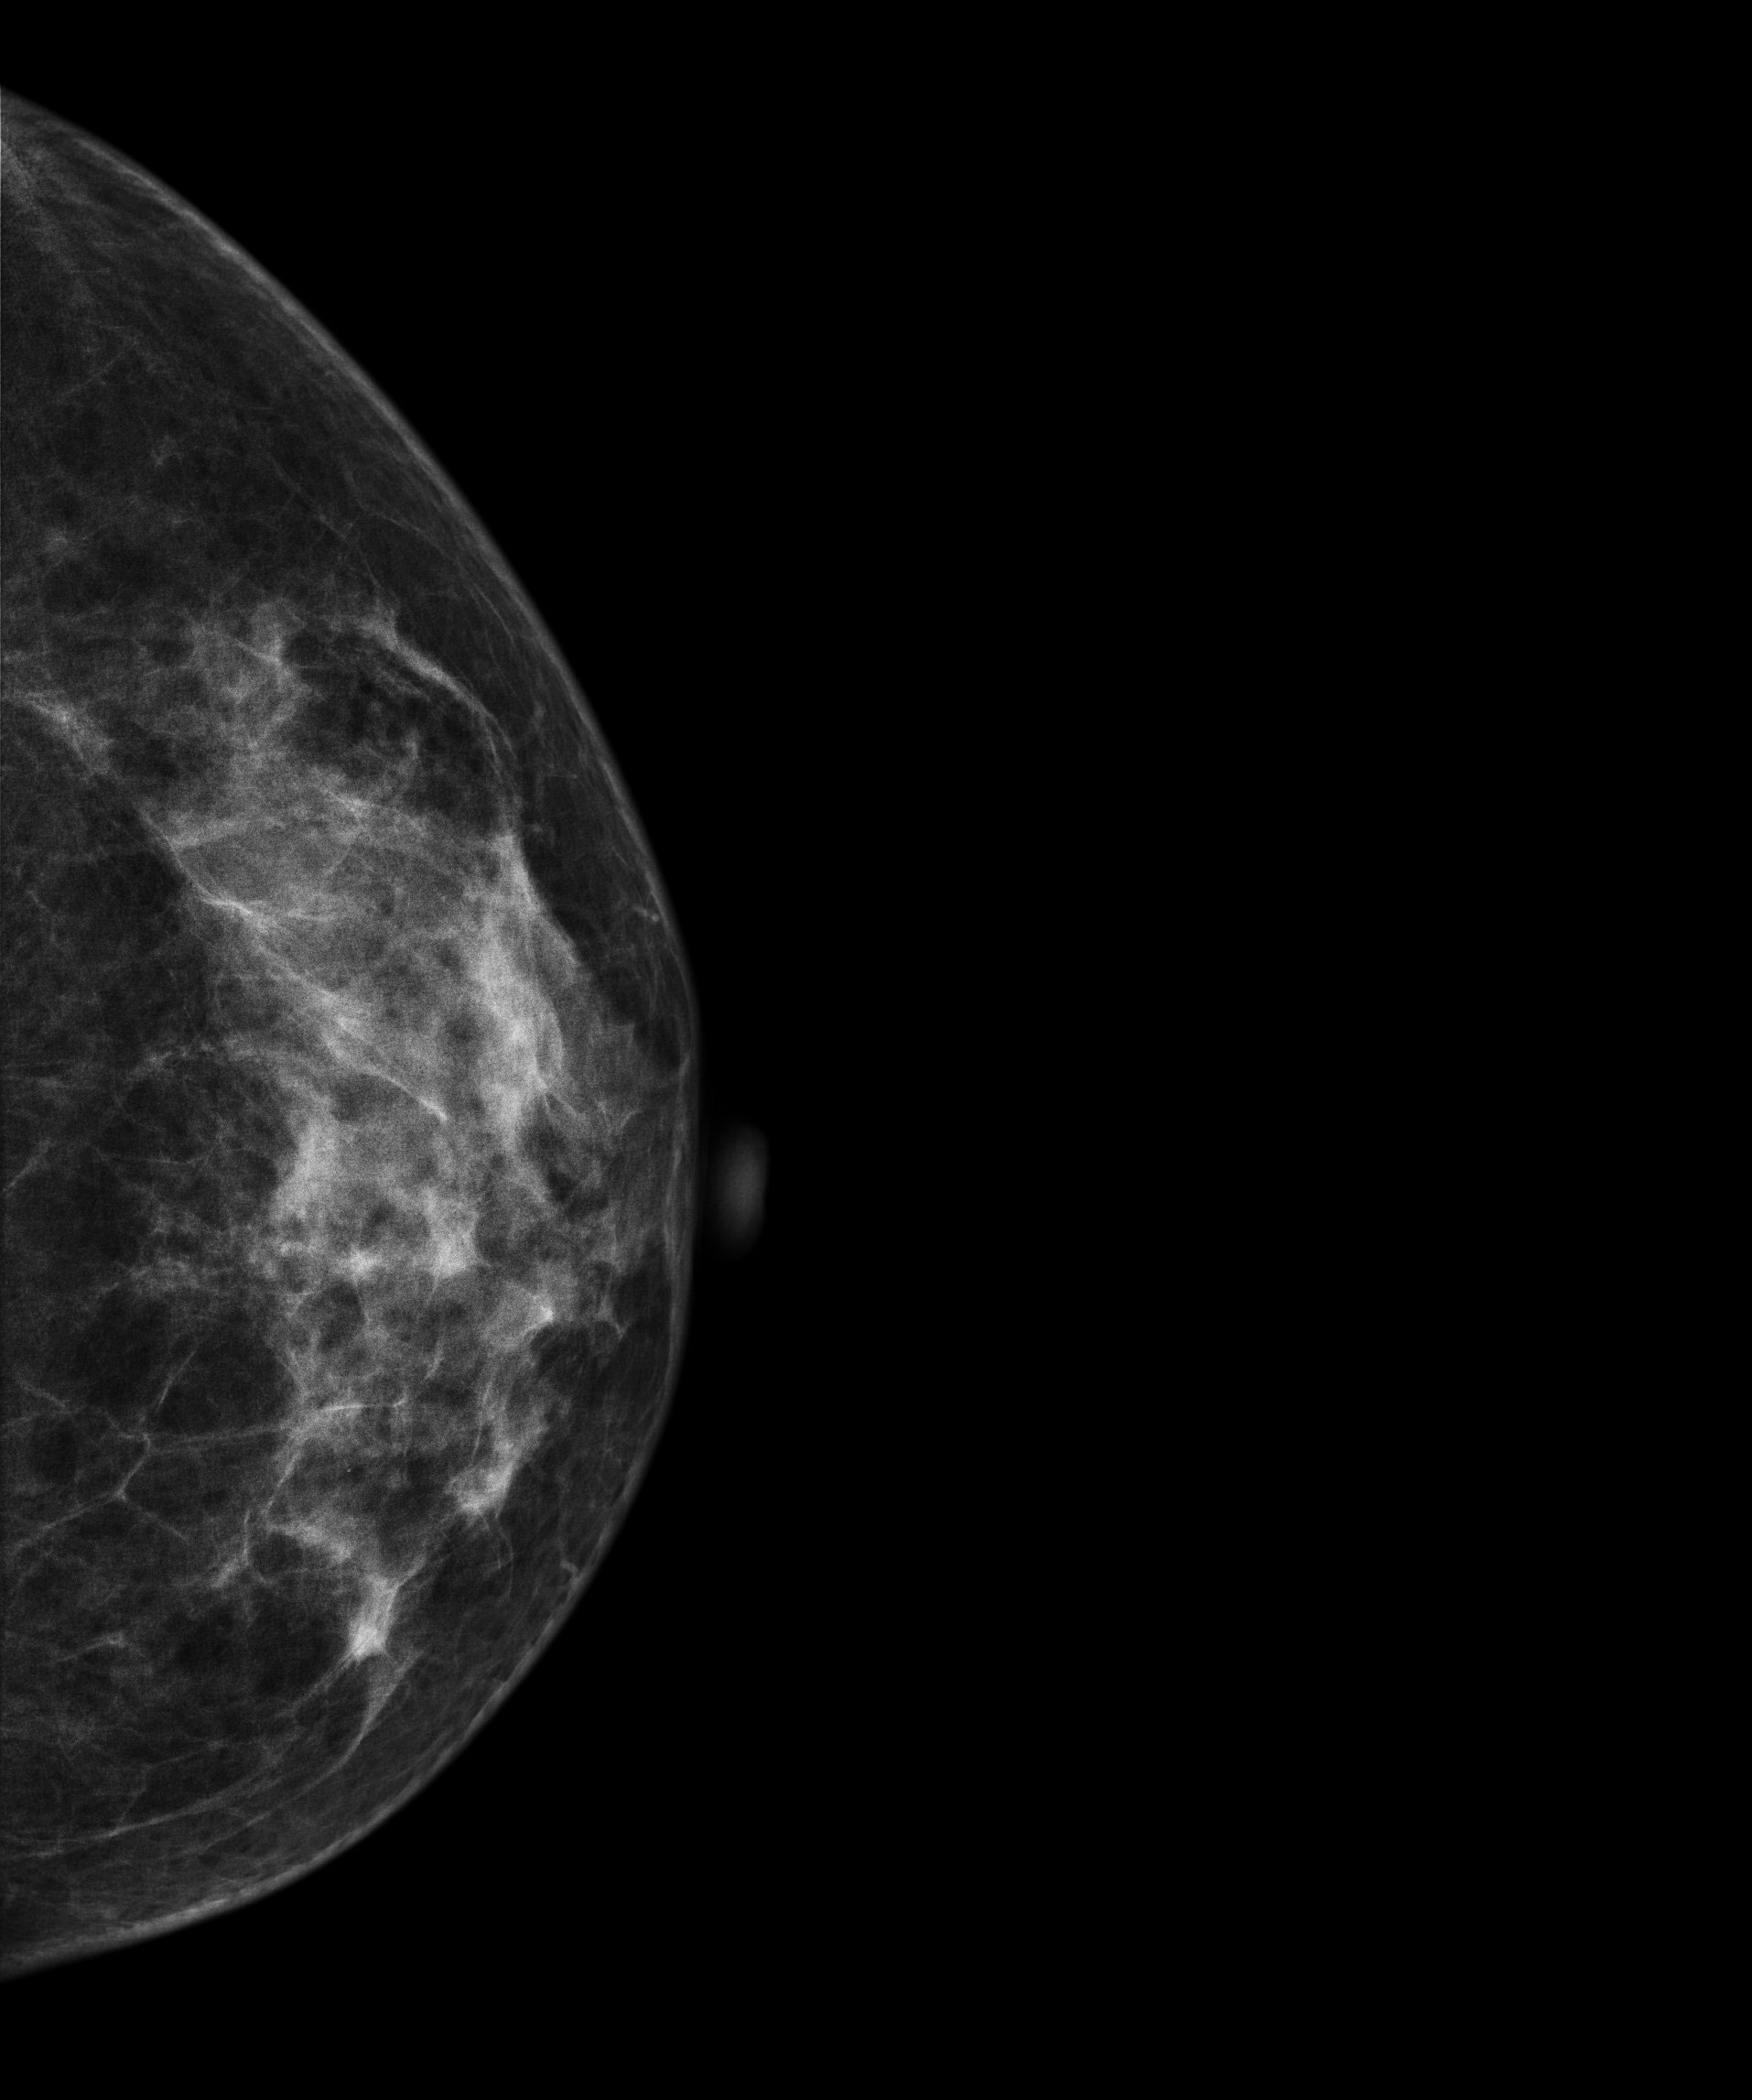
Mammogram — left cranio-caudal. 51 y/o patient.
Contralateral breast — no documented abnormality on this side.